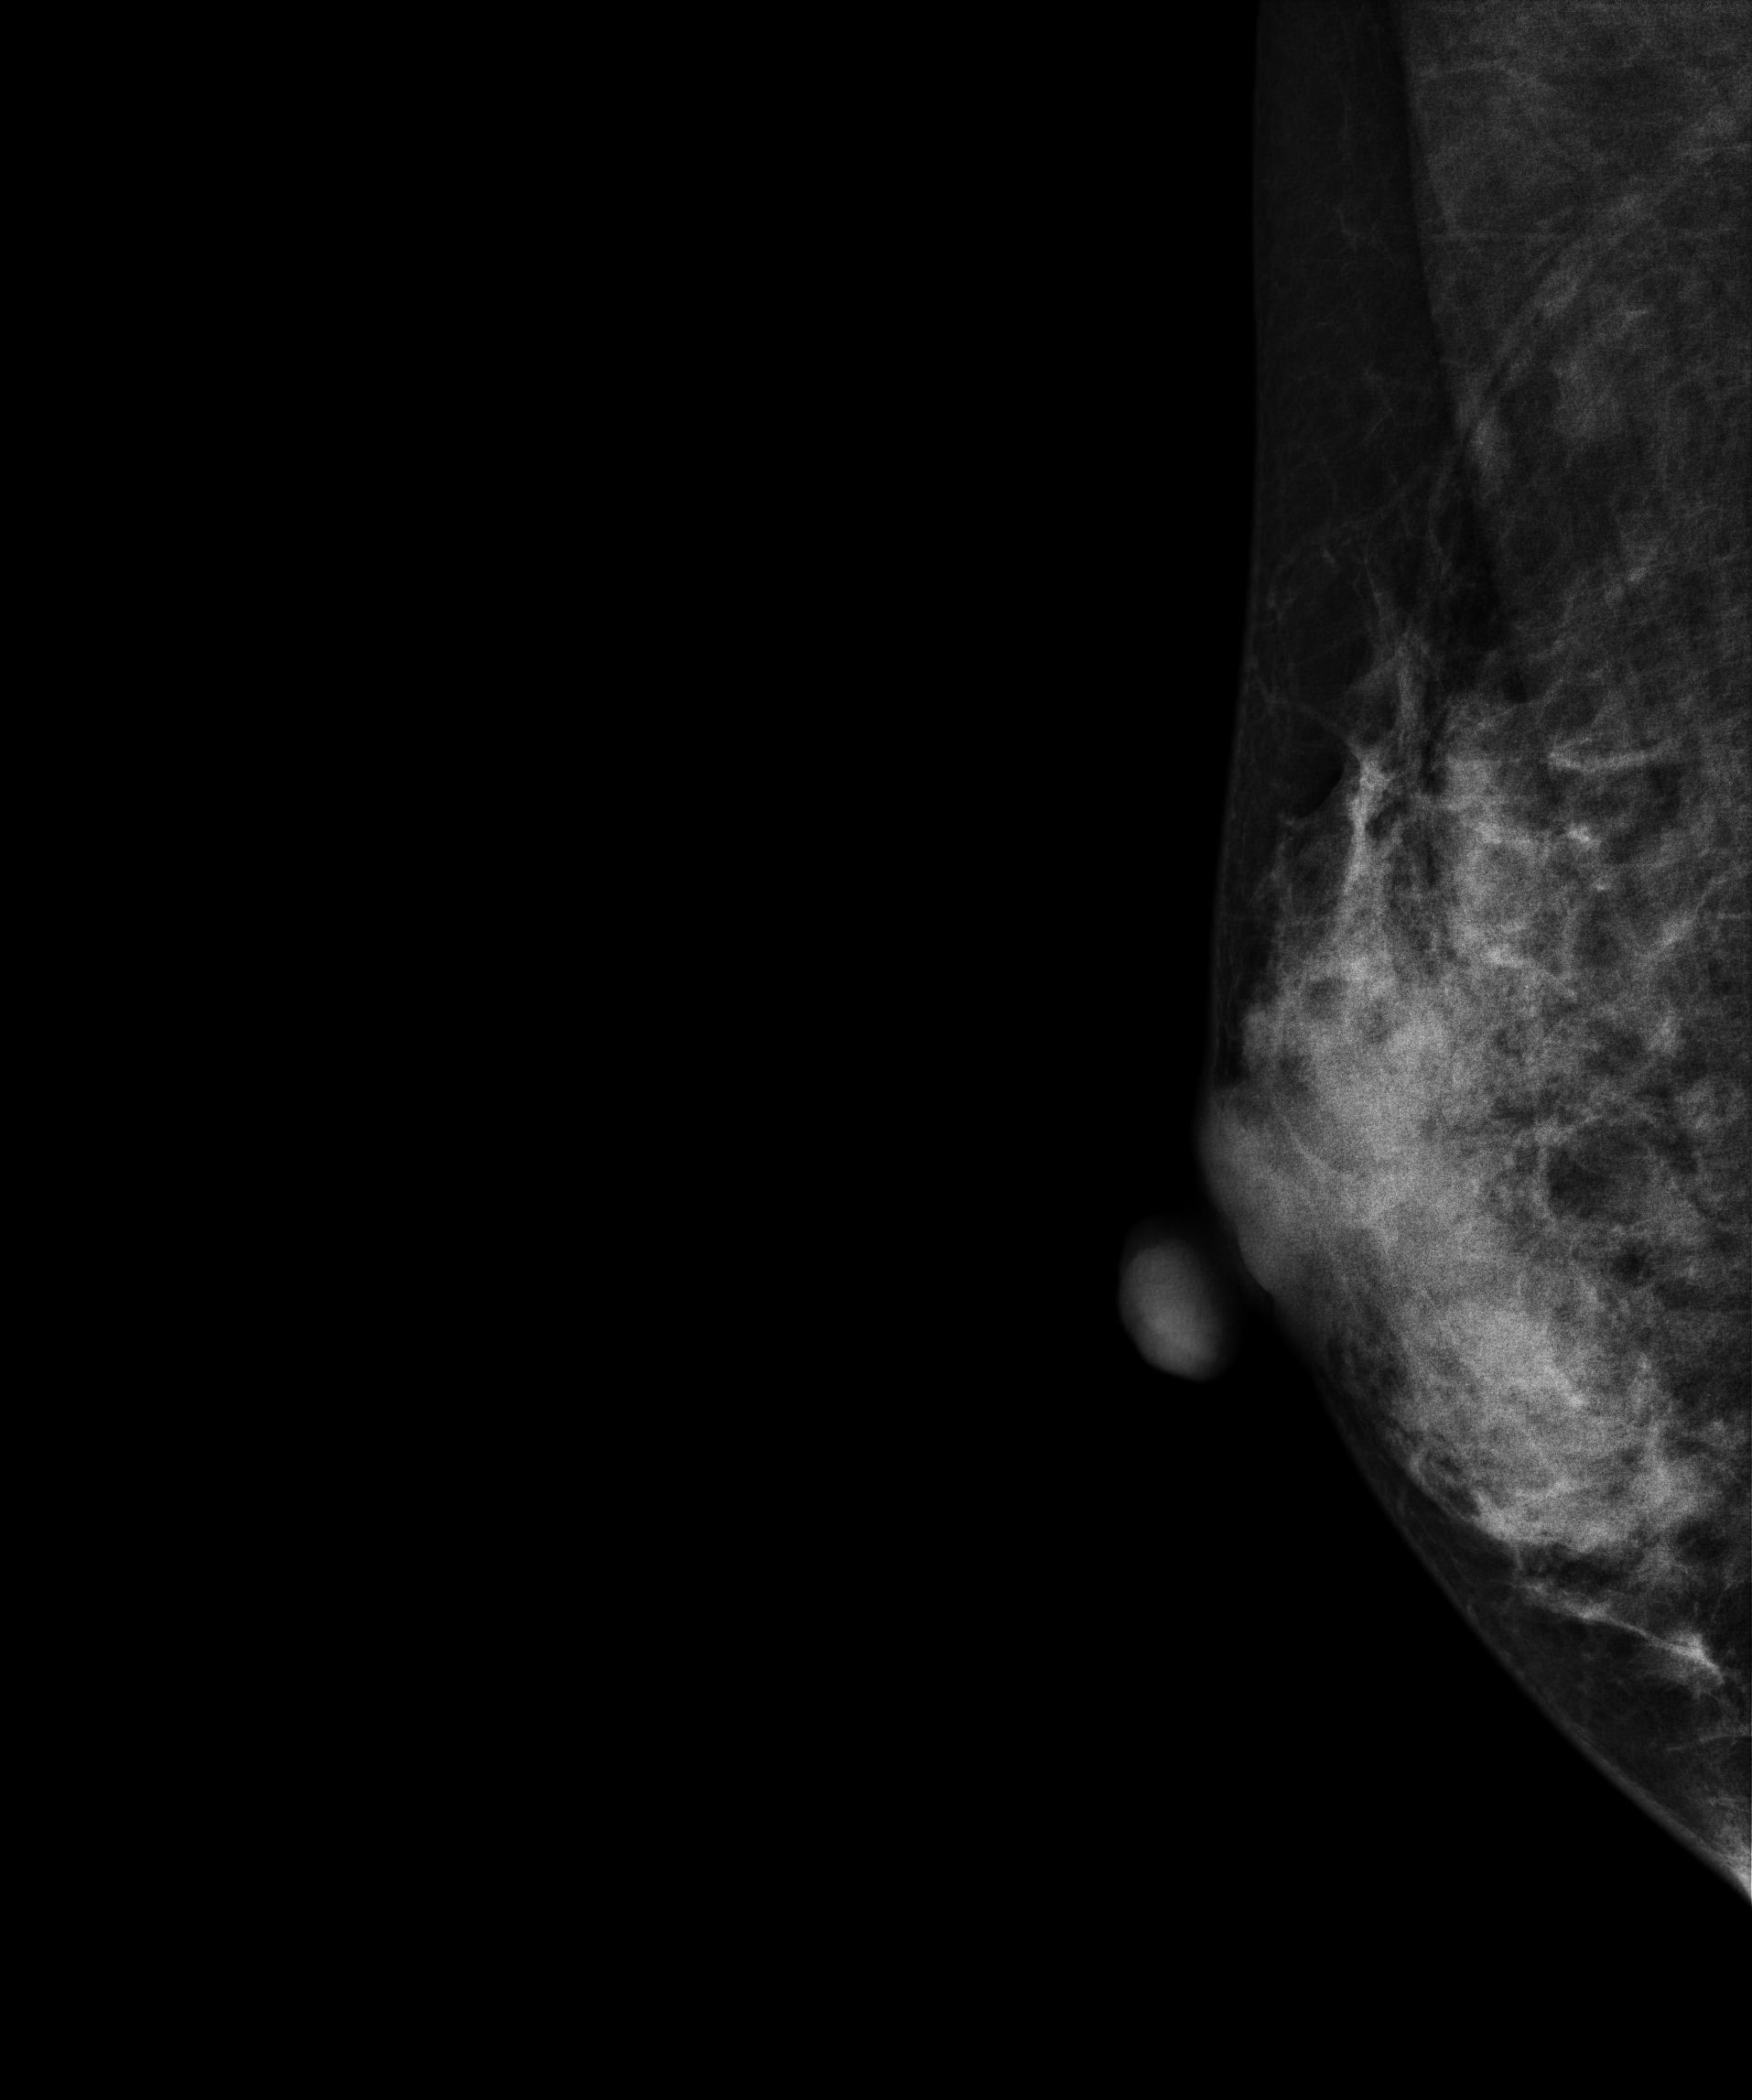
Medio-lateral oblique mammogram of the right breast. Patient age 43.
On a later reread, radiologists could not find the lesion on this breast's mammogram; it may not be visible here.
This breast has a mass, histologically confirmed benign.